Cranio-caudal mammogram of the left breast. Patient age 56.
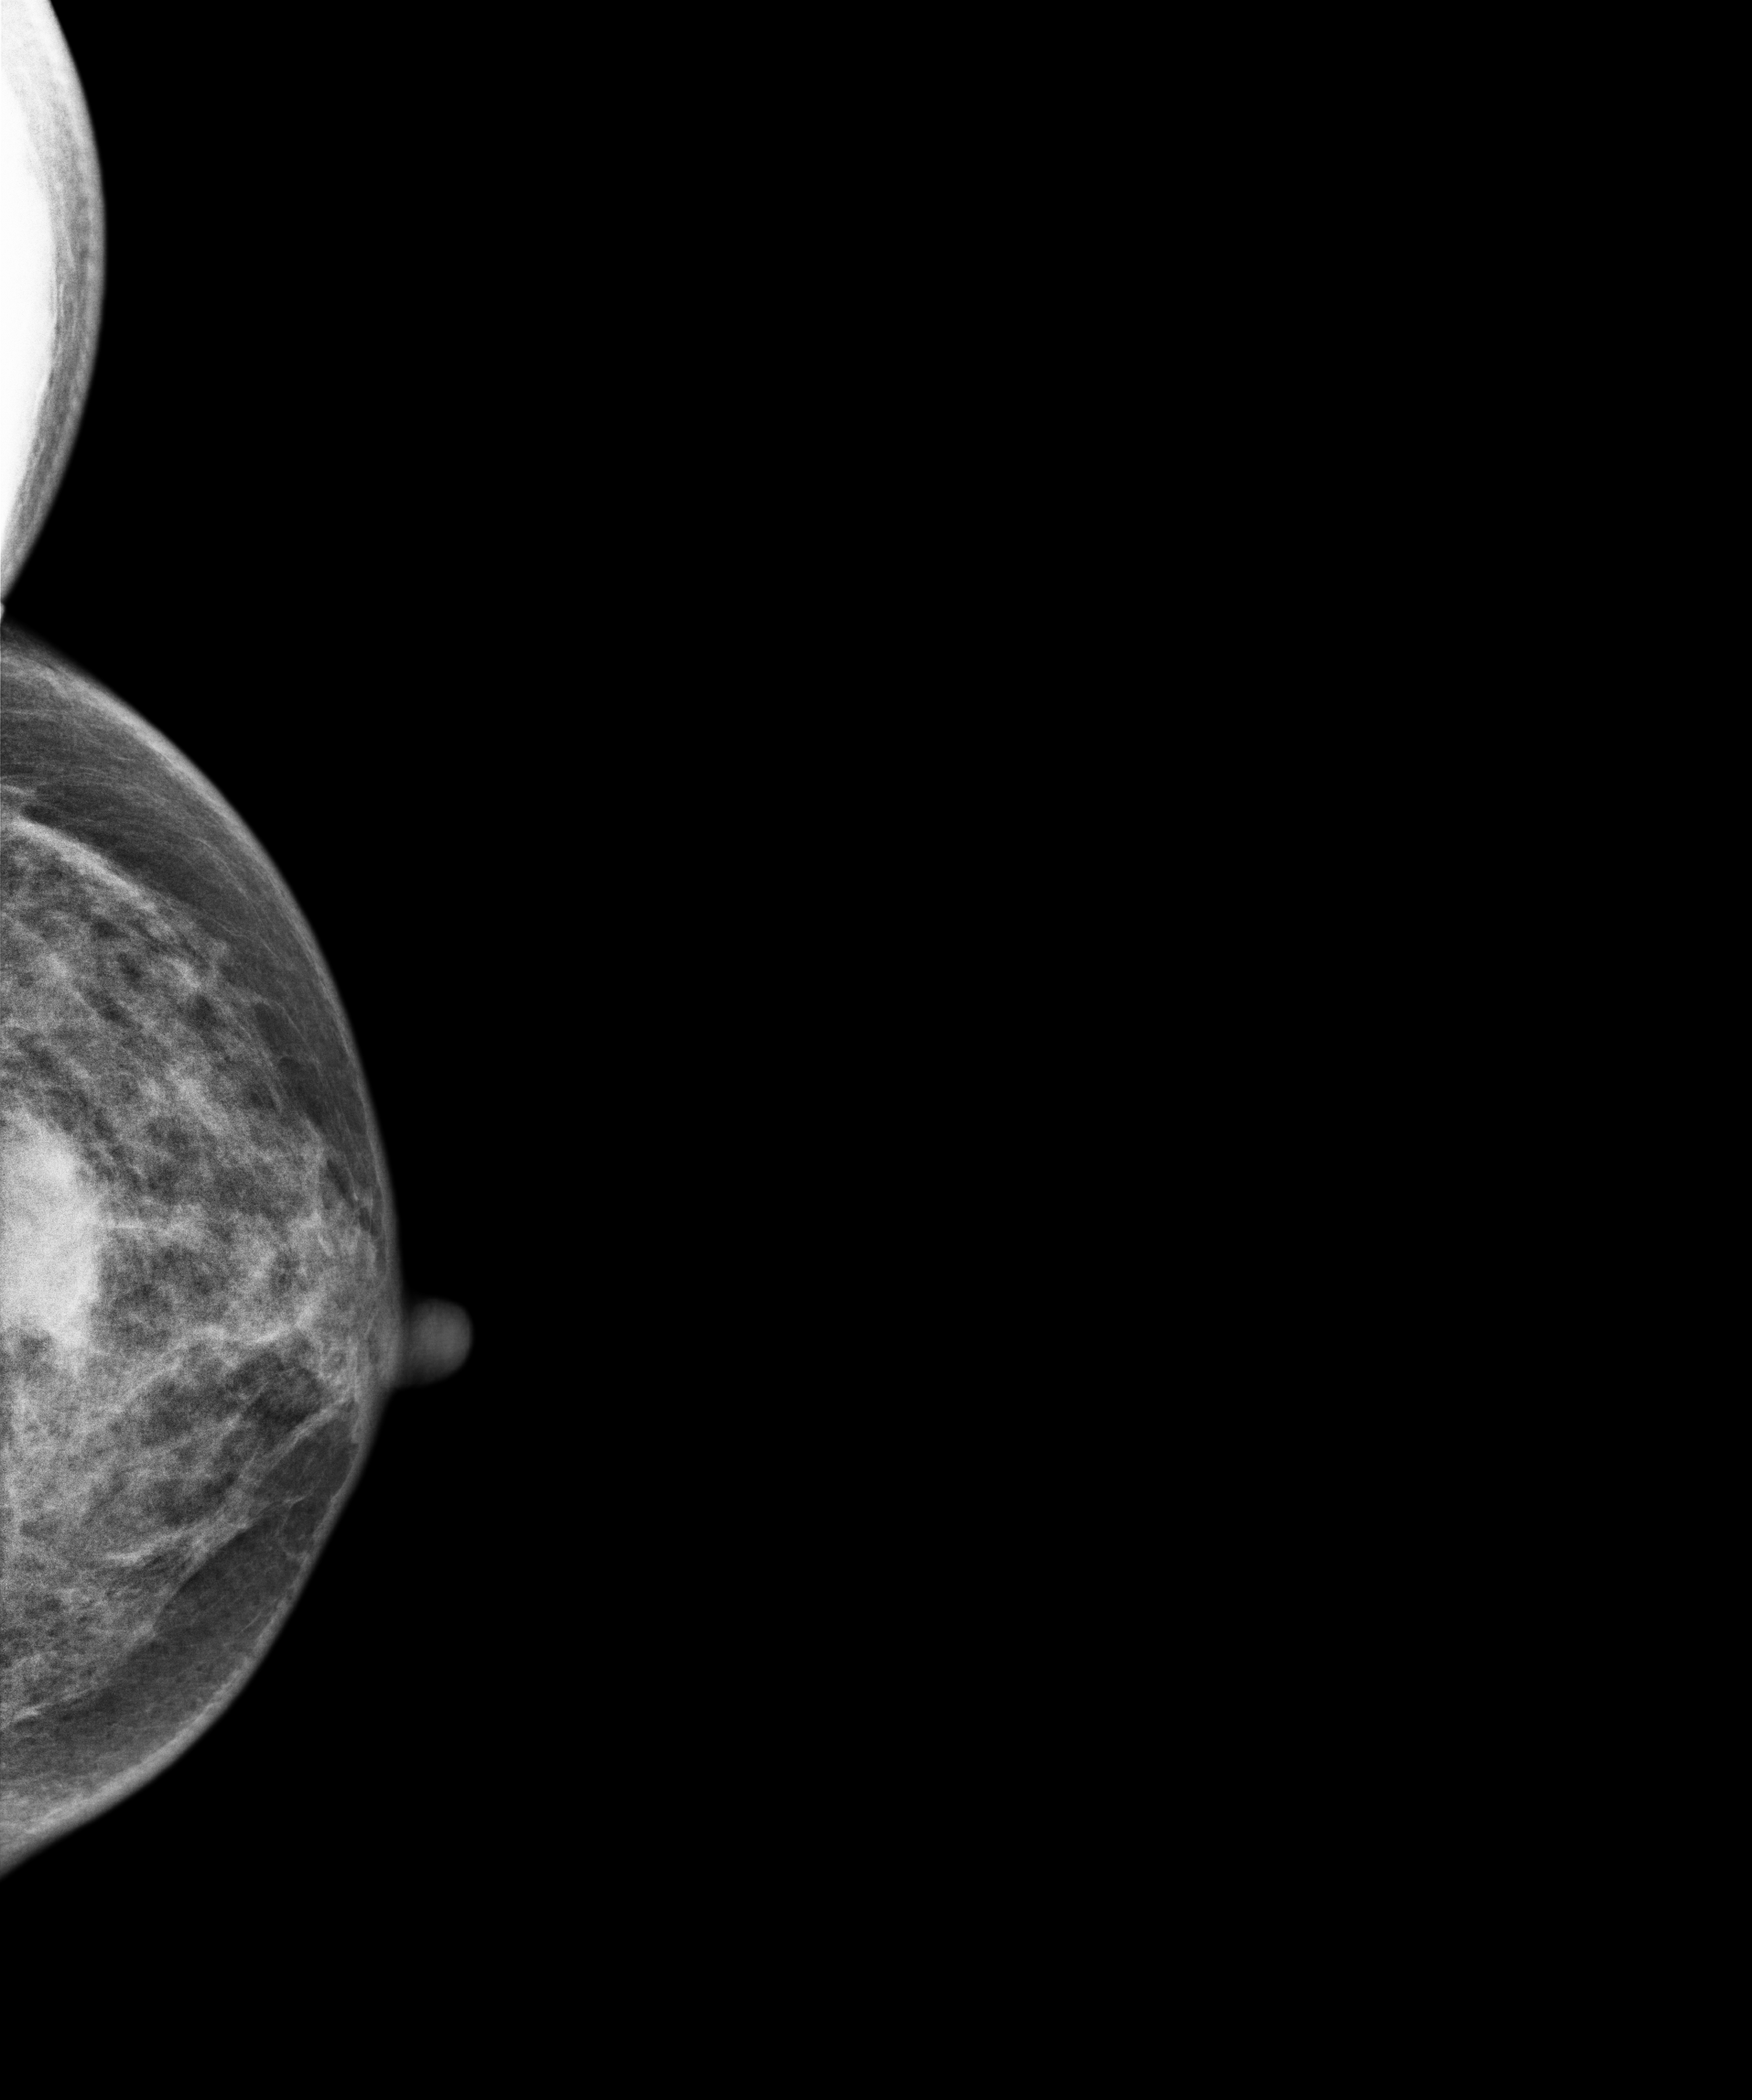
This breast has a mass, pathology-confirmed malignant. Molecular subtype: triple-negative.